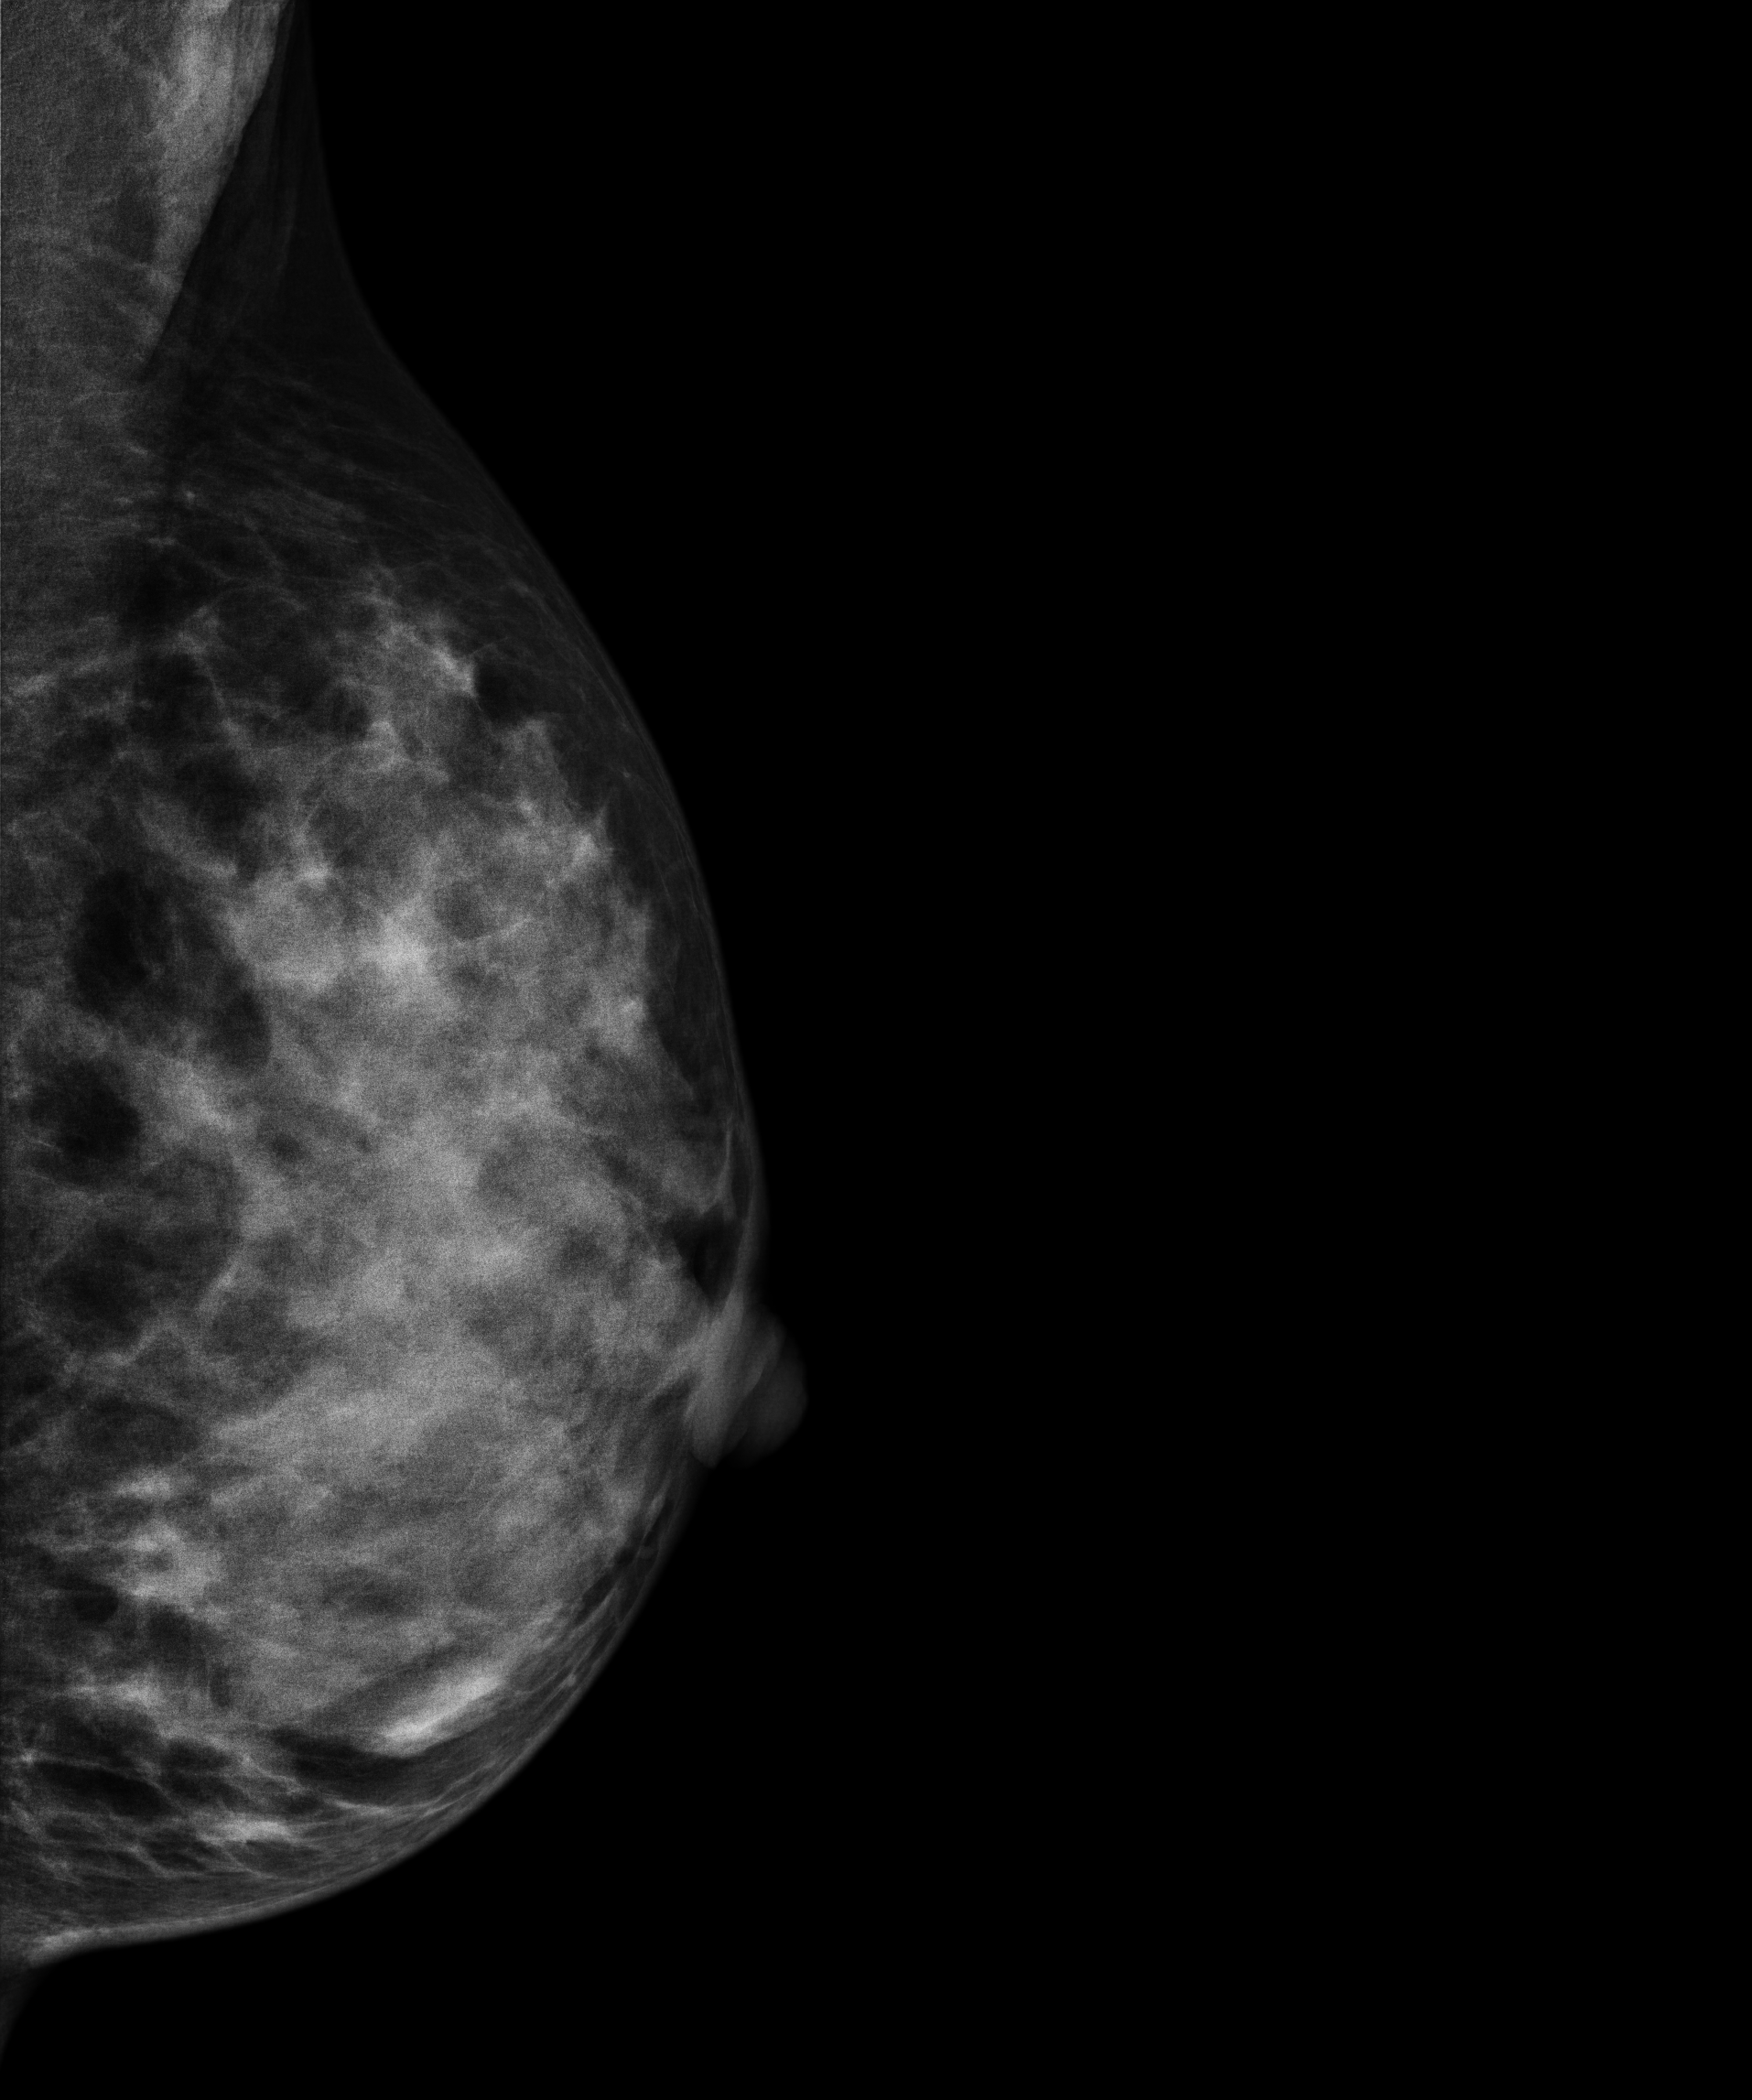
Digital mammography. Left breast, MLO projection. 41 y/o patient.
Contralateral breast — no documented abnormality on this side.